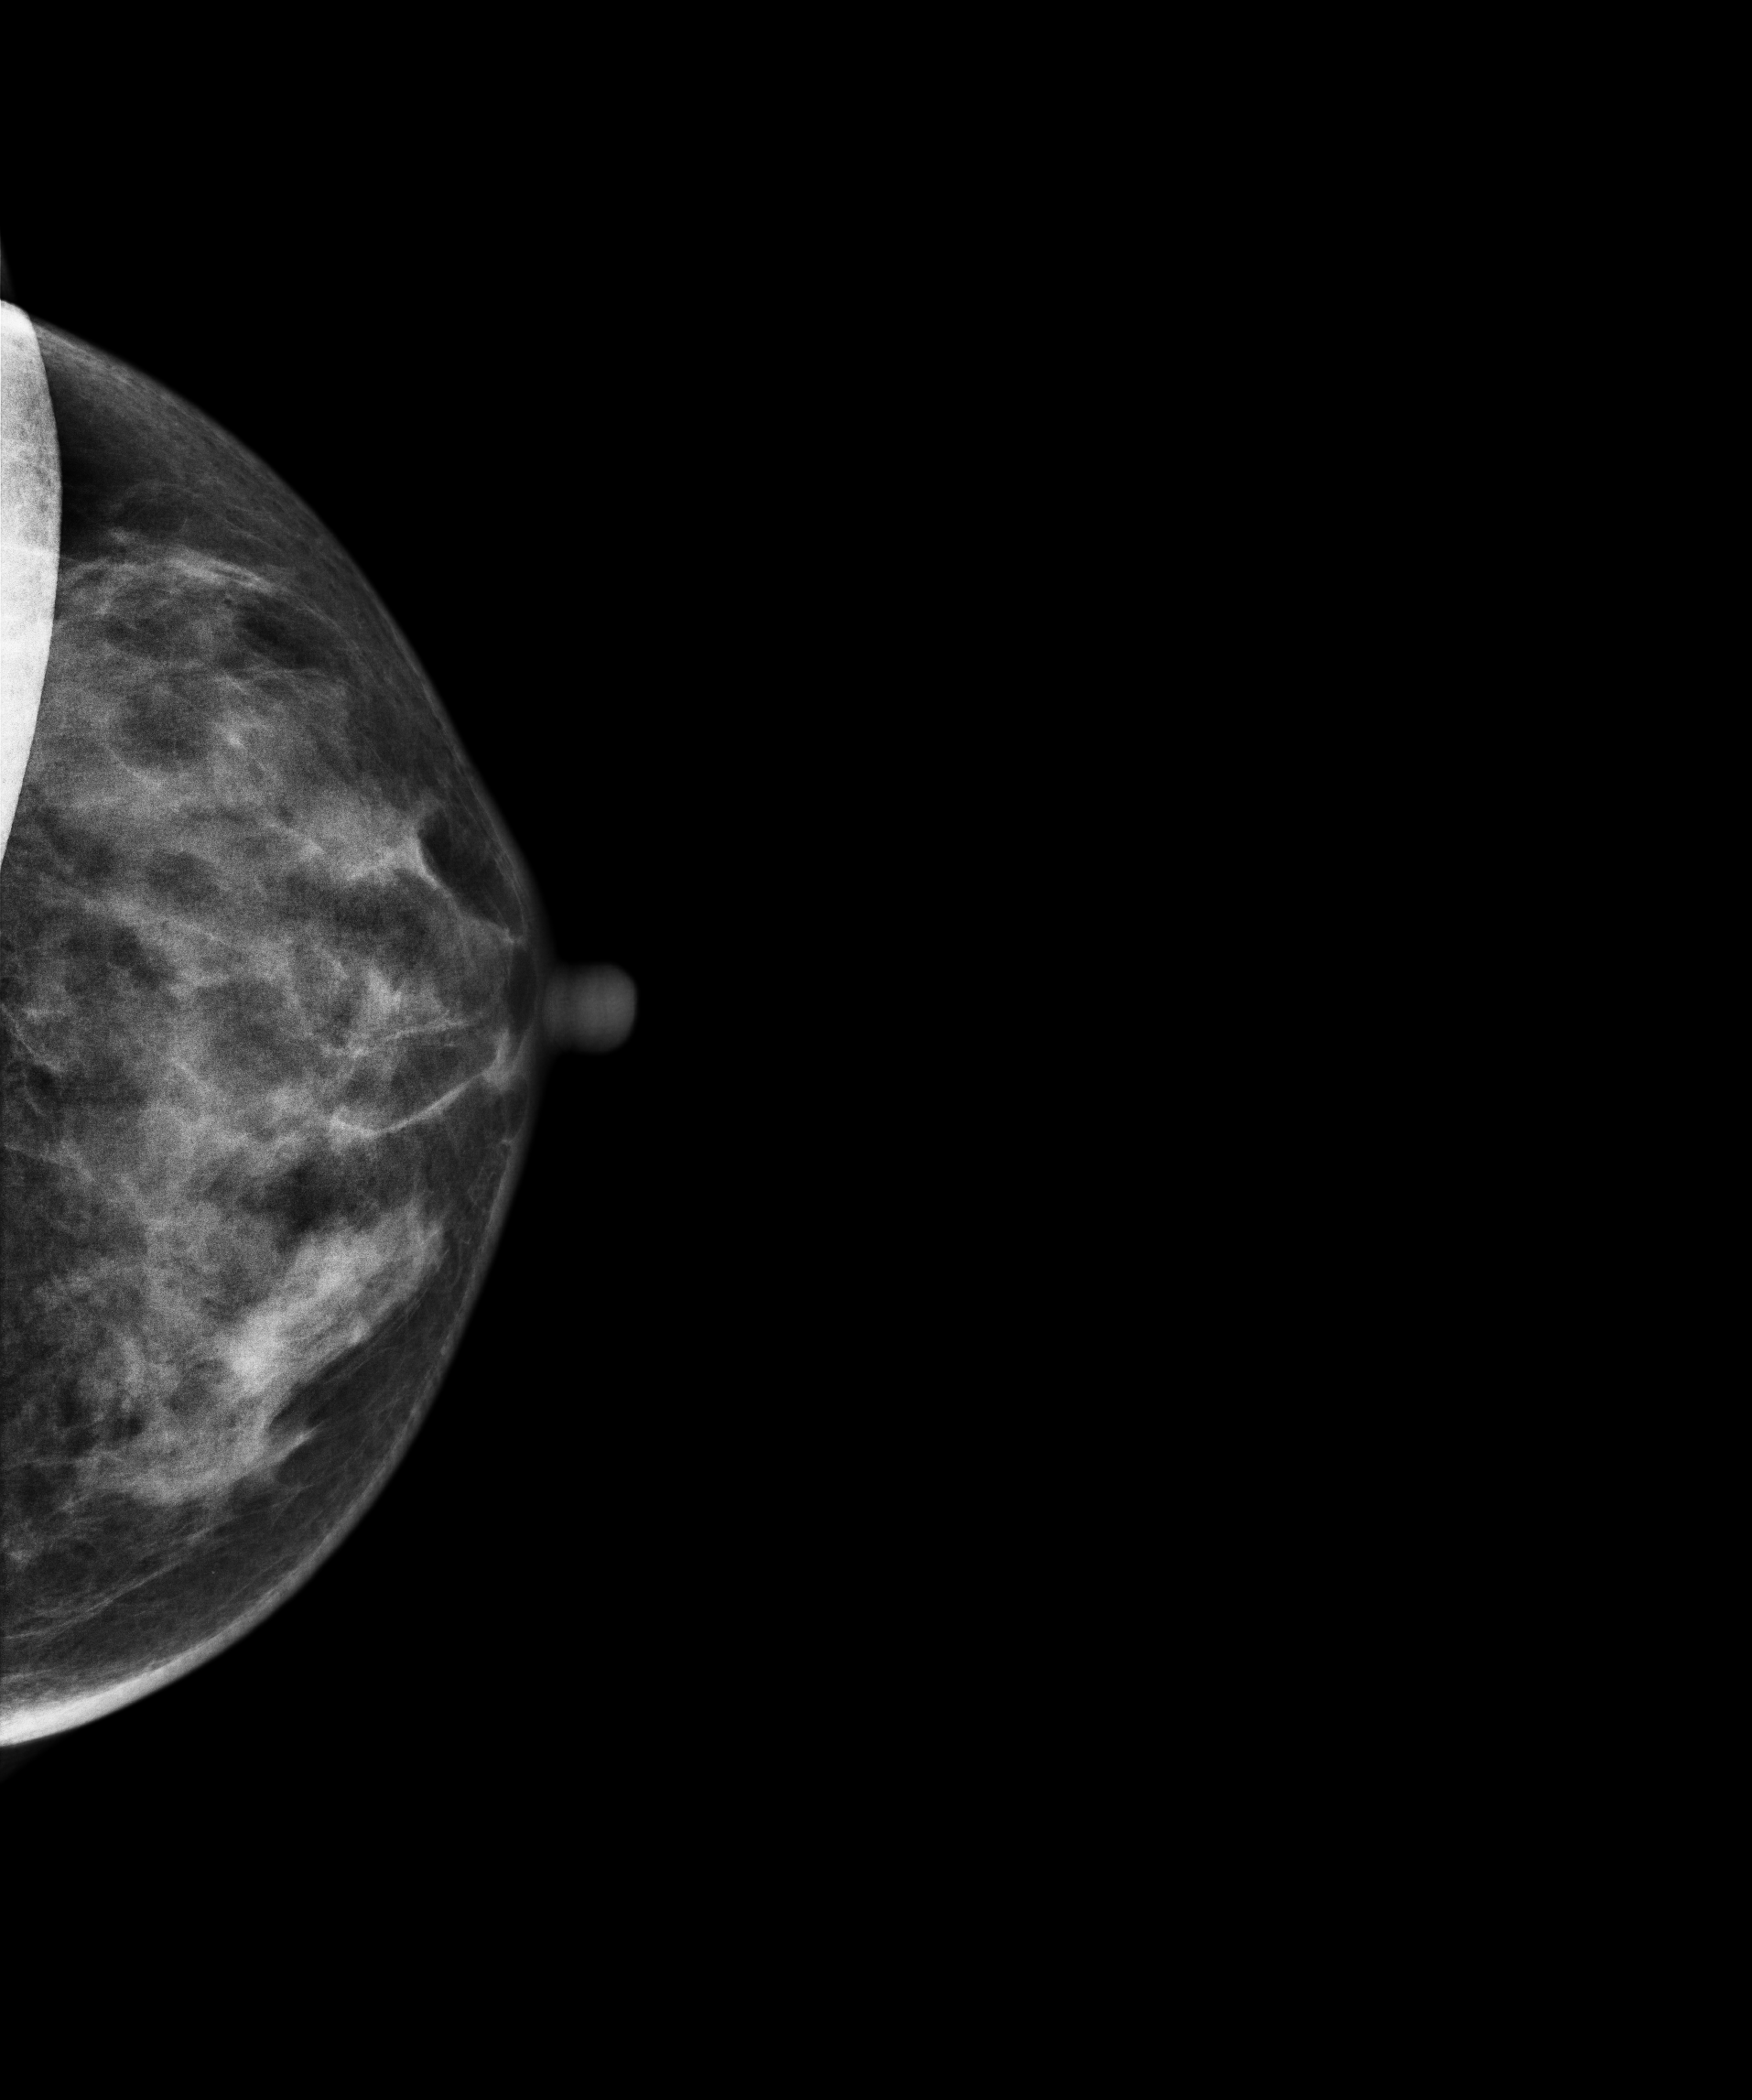
Cranio-caudal mammogram of the left breast. 61-year-old patient.
This breast has a mass, biopsy-proven malignant.